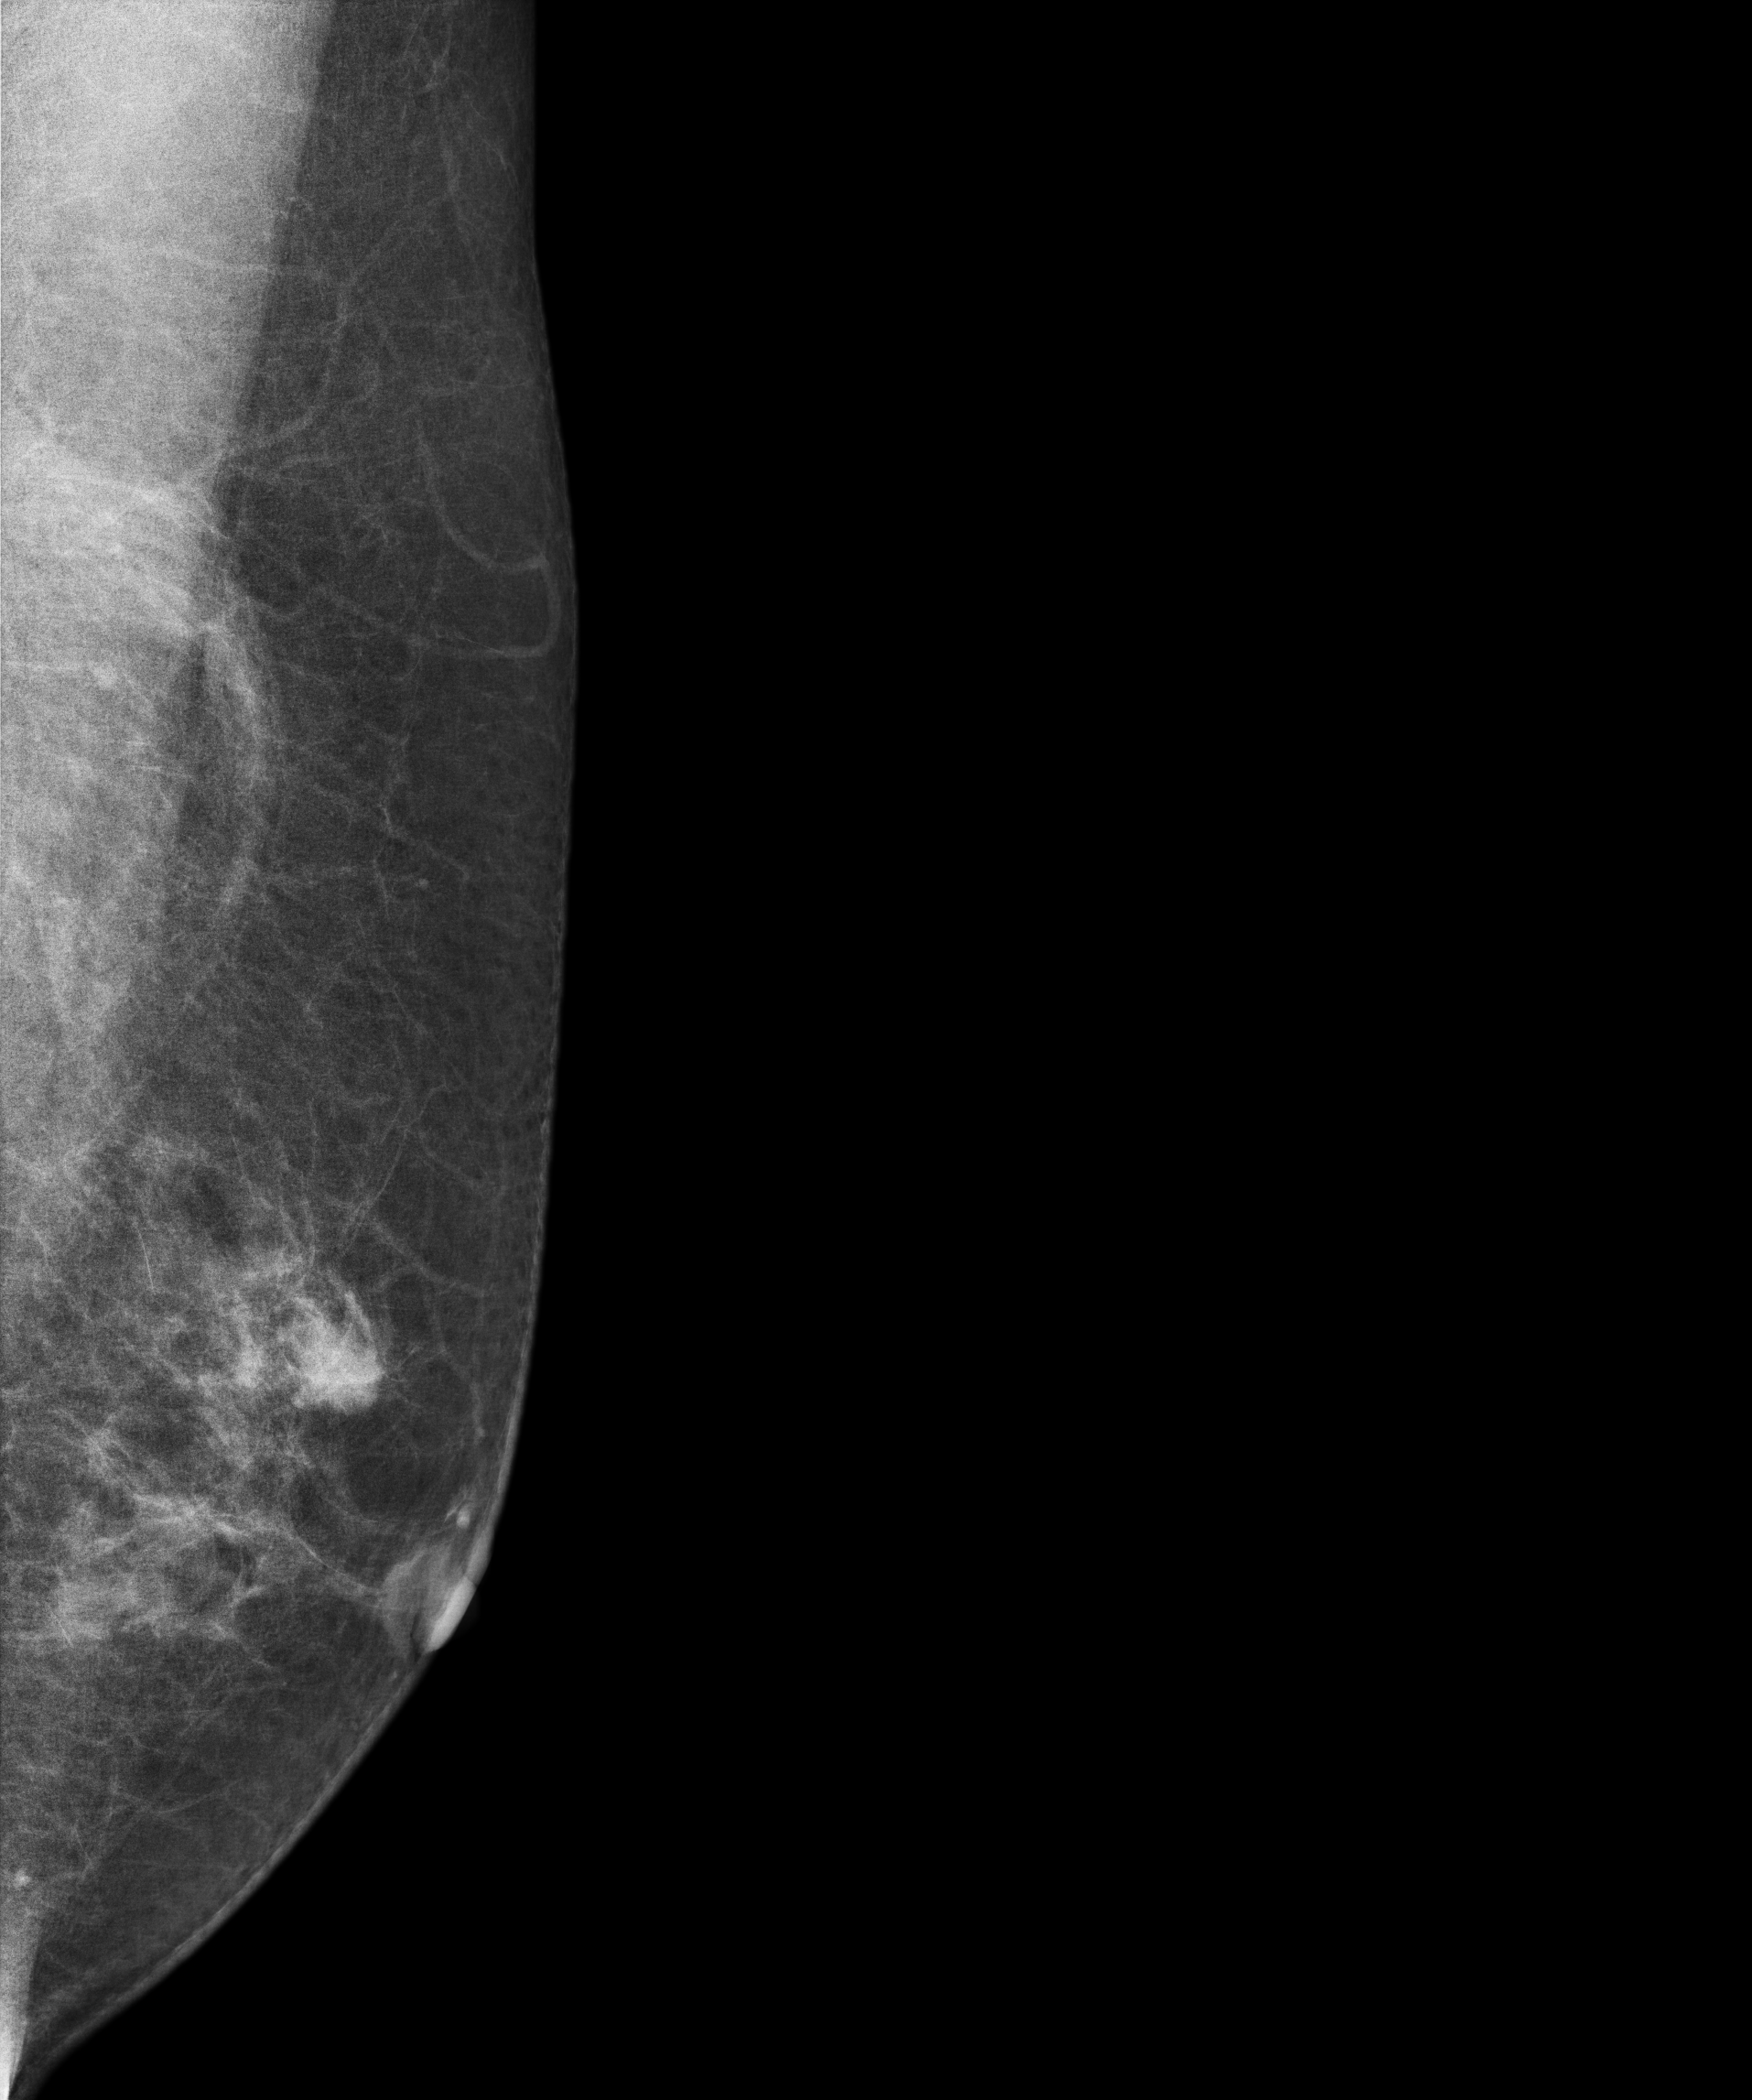
Left-breast mammogram, medio-lateral oblique. 52 y/o patient.
This breast has a mass, biopsy-confirmed malignant. Molecular subtype: luminal B.